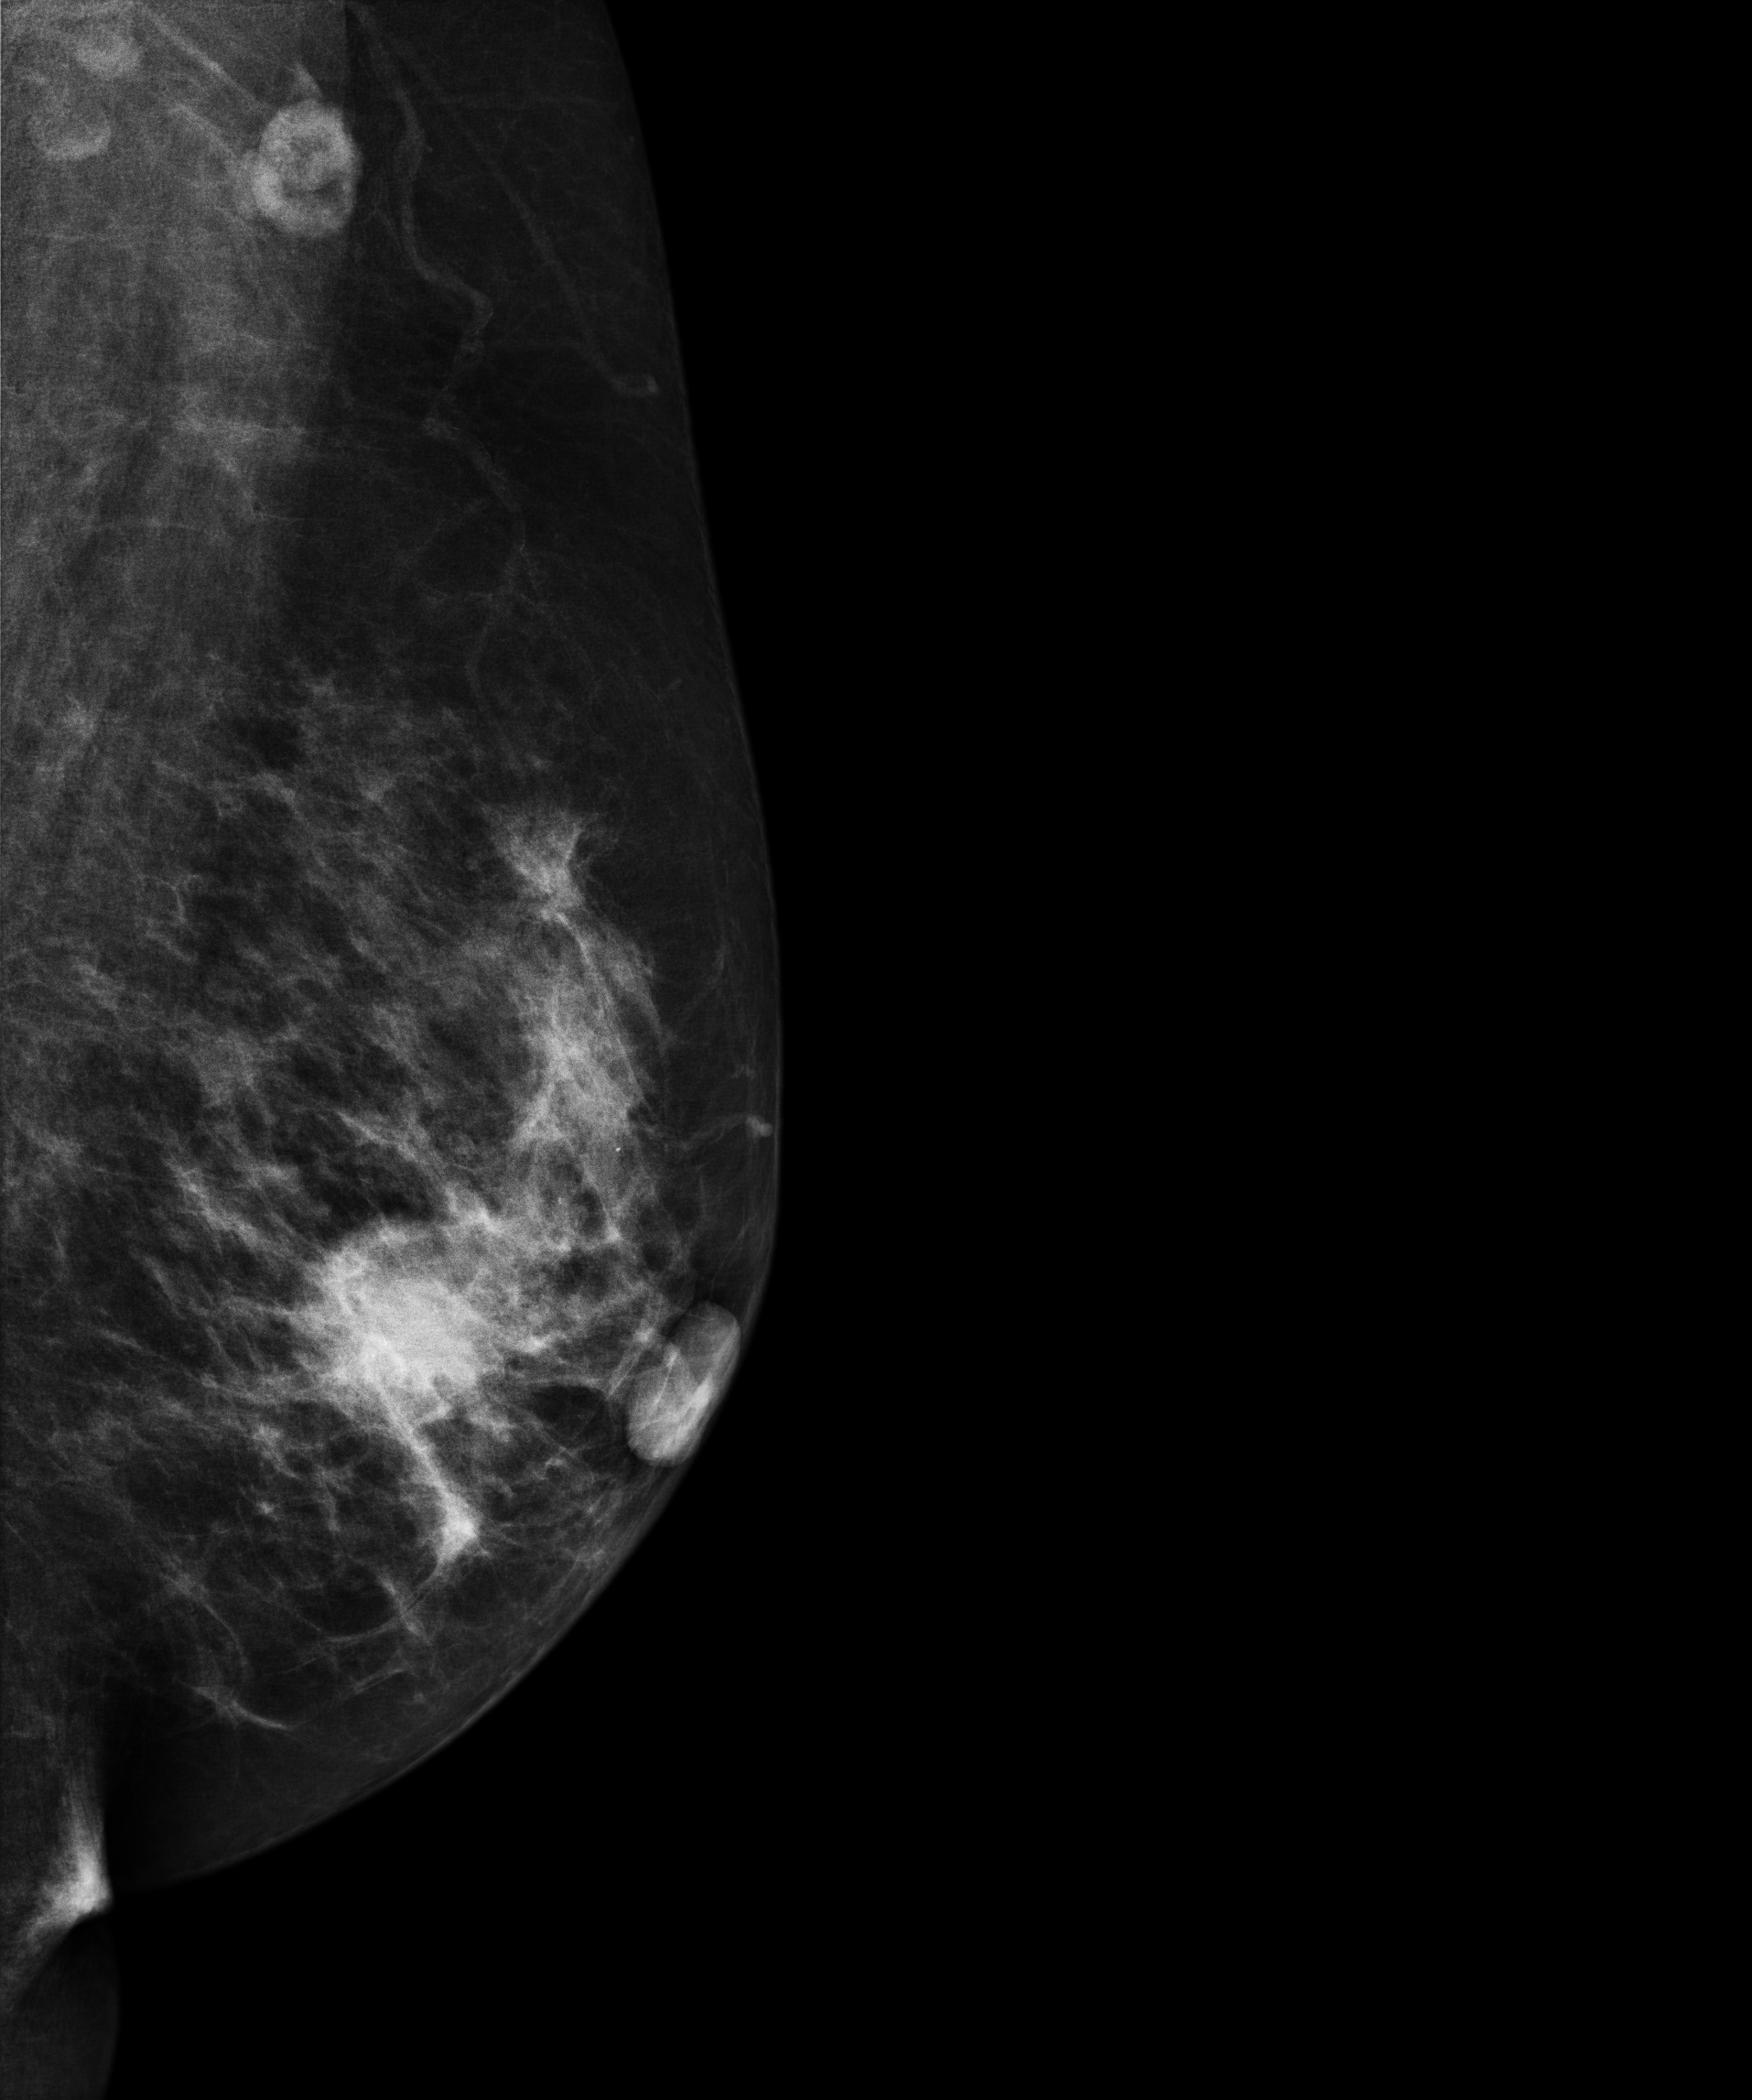
Left-breast mammogram, MLO. 59-year-old patient.
This breast has a mass, pathology-confirmed malignant. Molecular subtype: HER2-enriched.